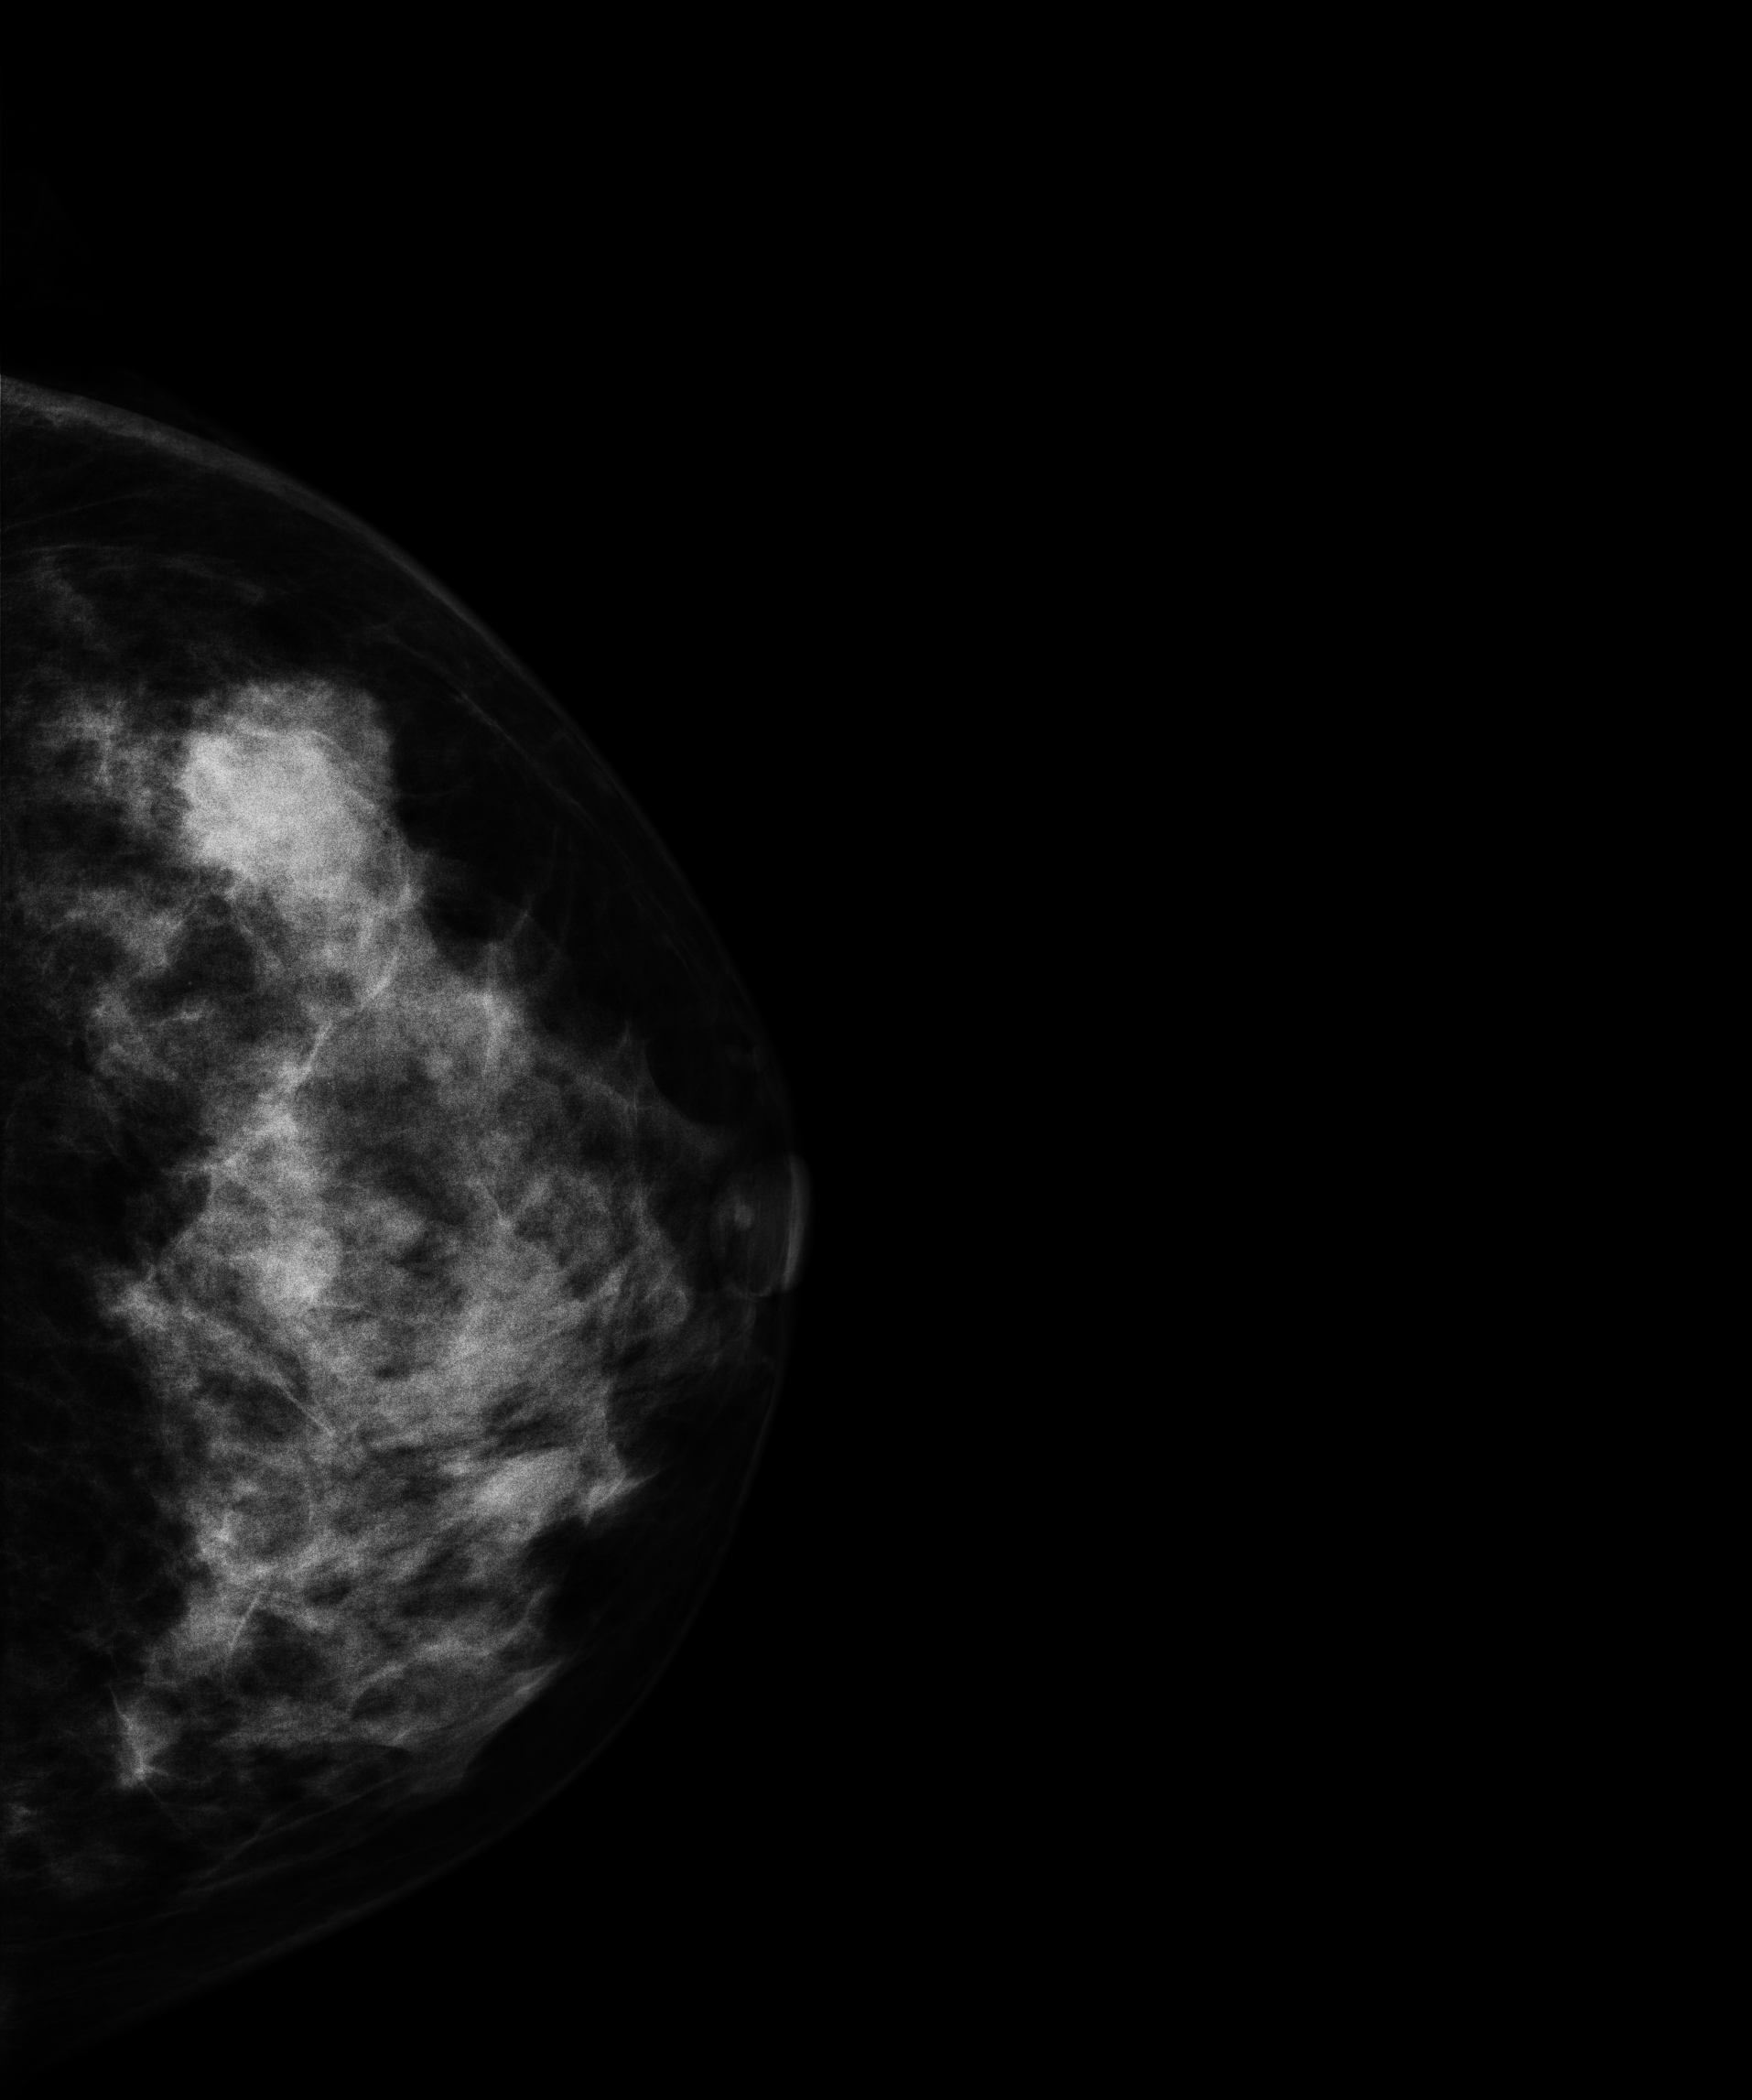
Mammogram, left breast, cranio-caudal view. 51-year-old patient.
This breast has a mass, histologically confirmed malignant.